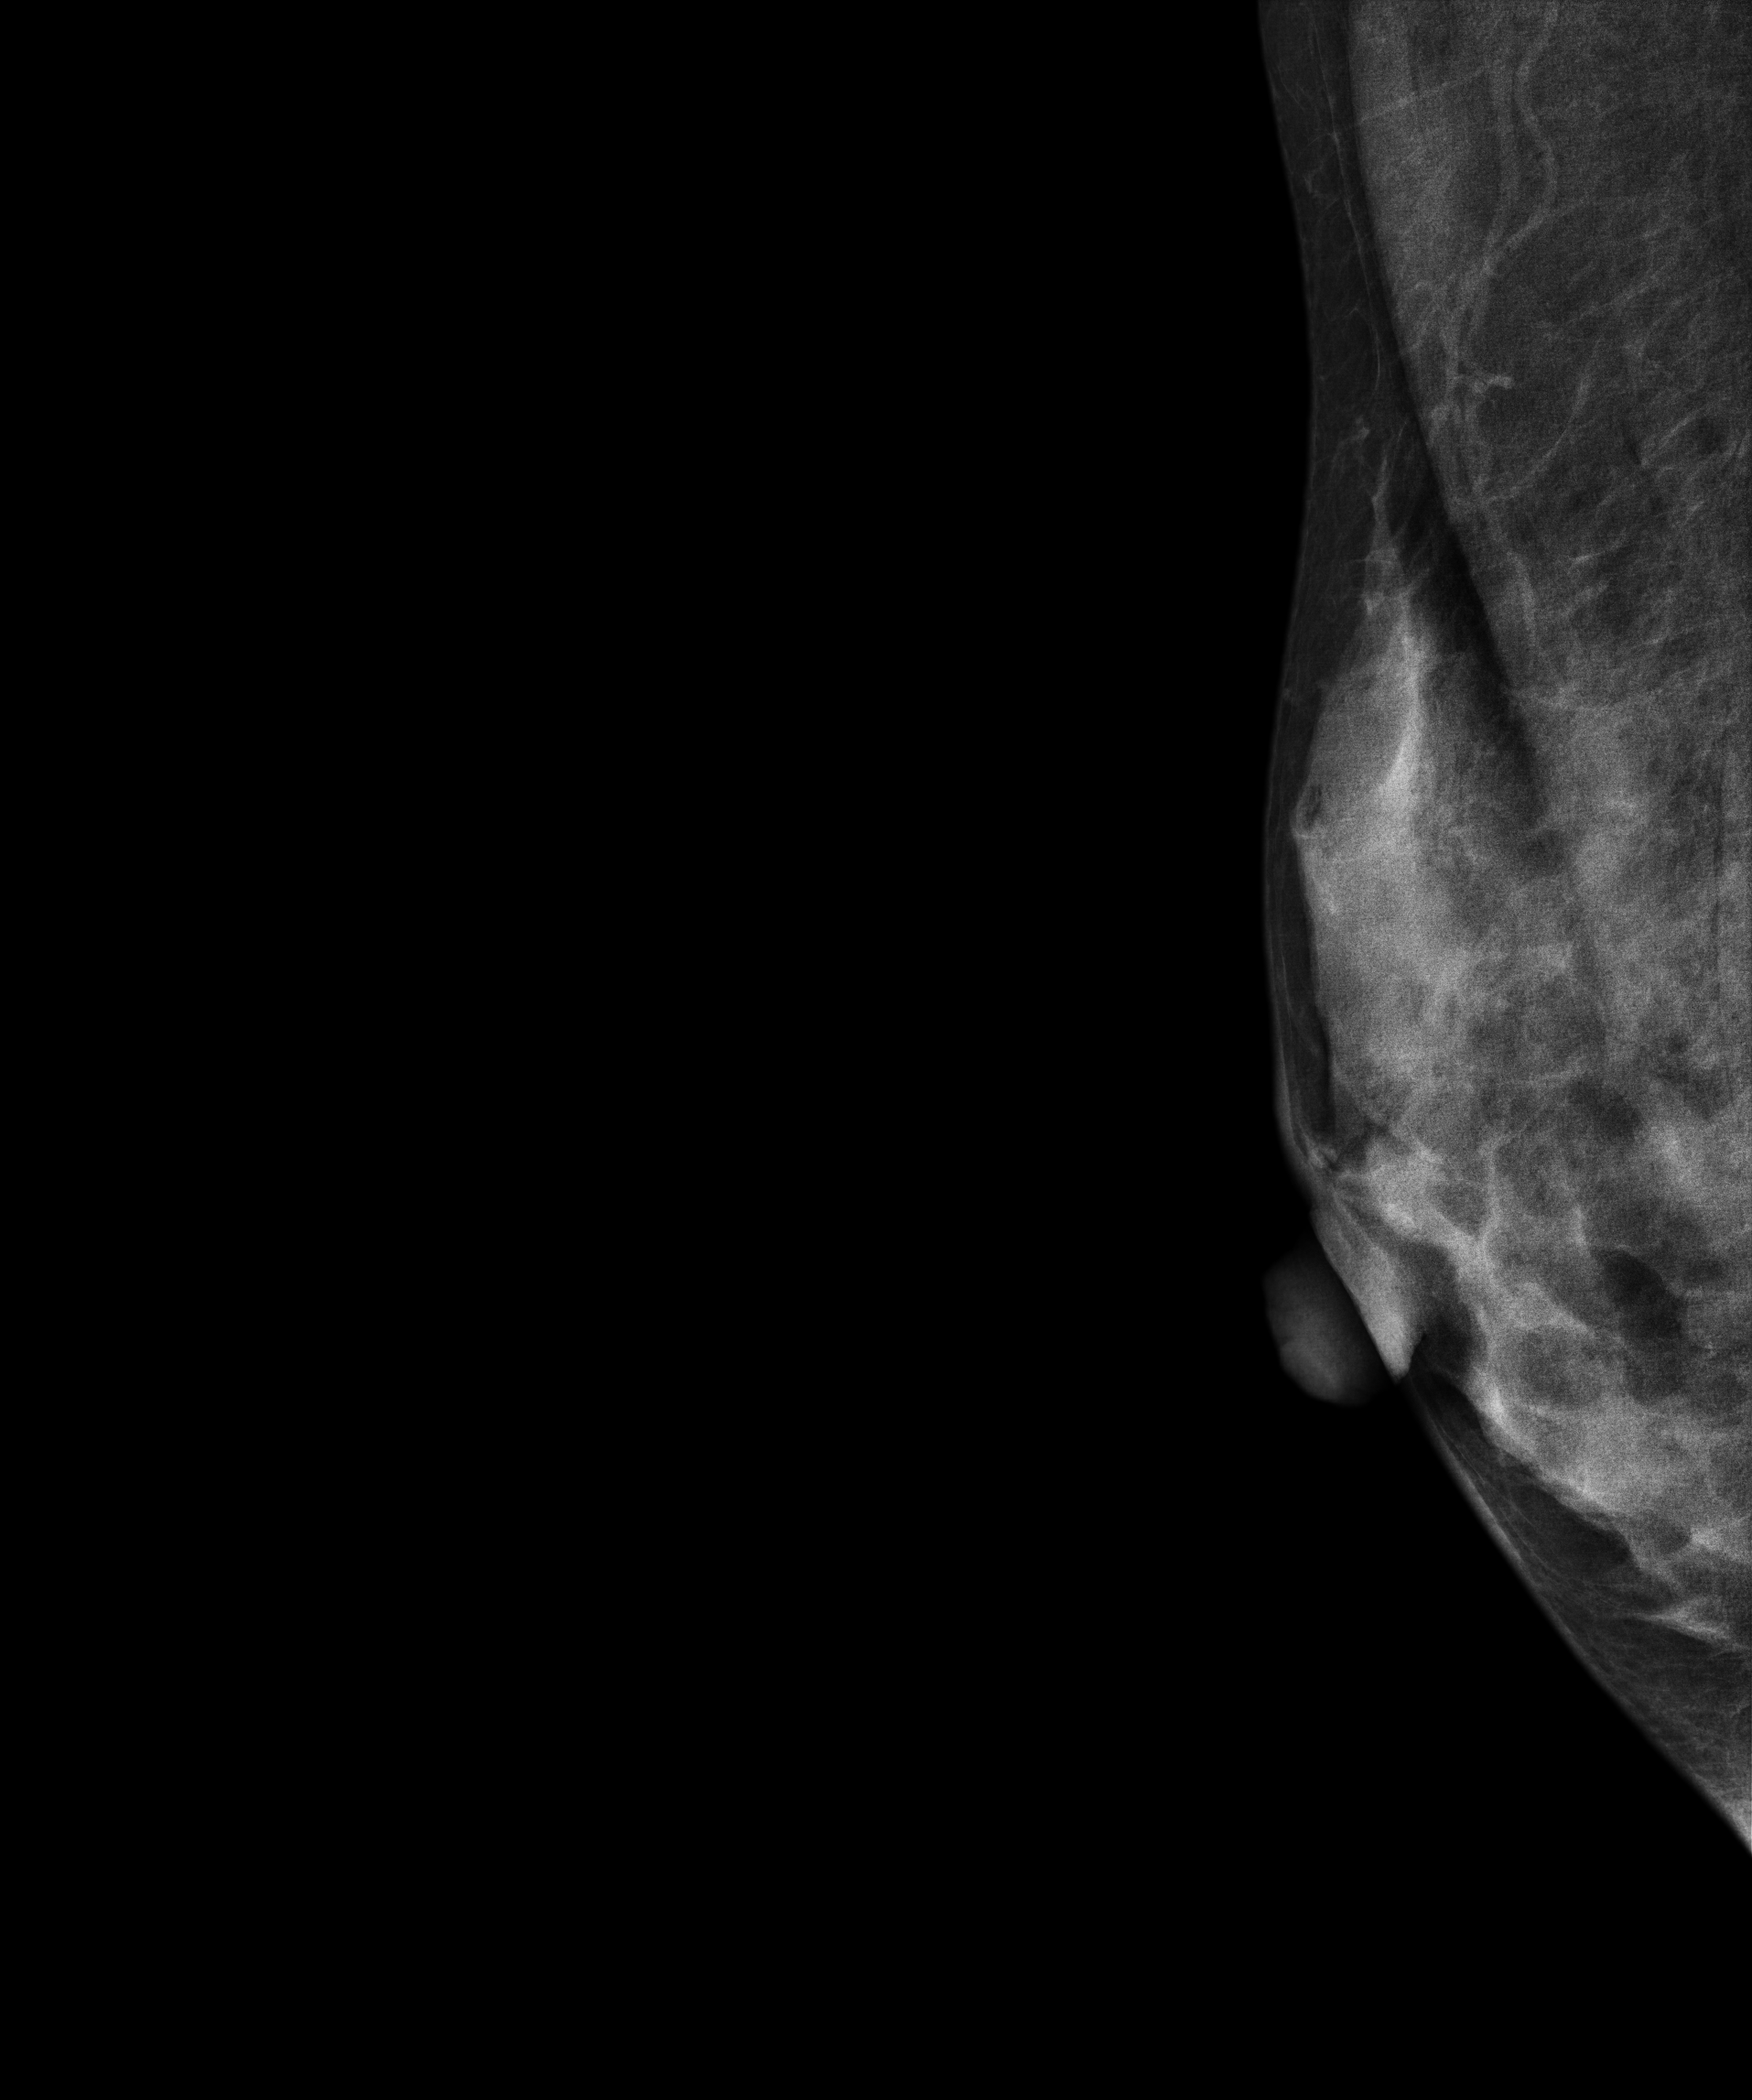
Mammogram — right medio-lateral oblique. 39-year-old patient.
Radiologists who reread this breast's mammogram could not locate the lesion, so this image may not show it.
This breast has a mass, biopsy-confirmed benign.